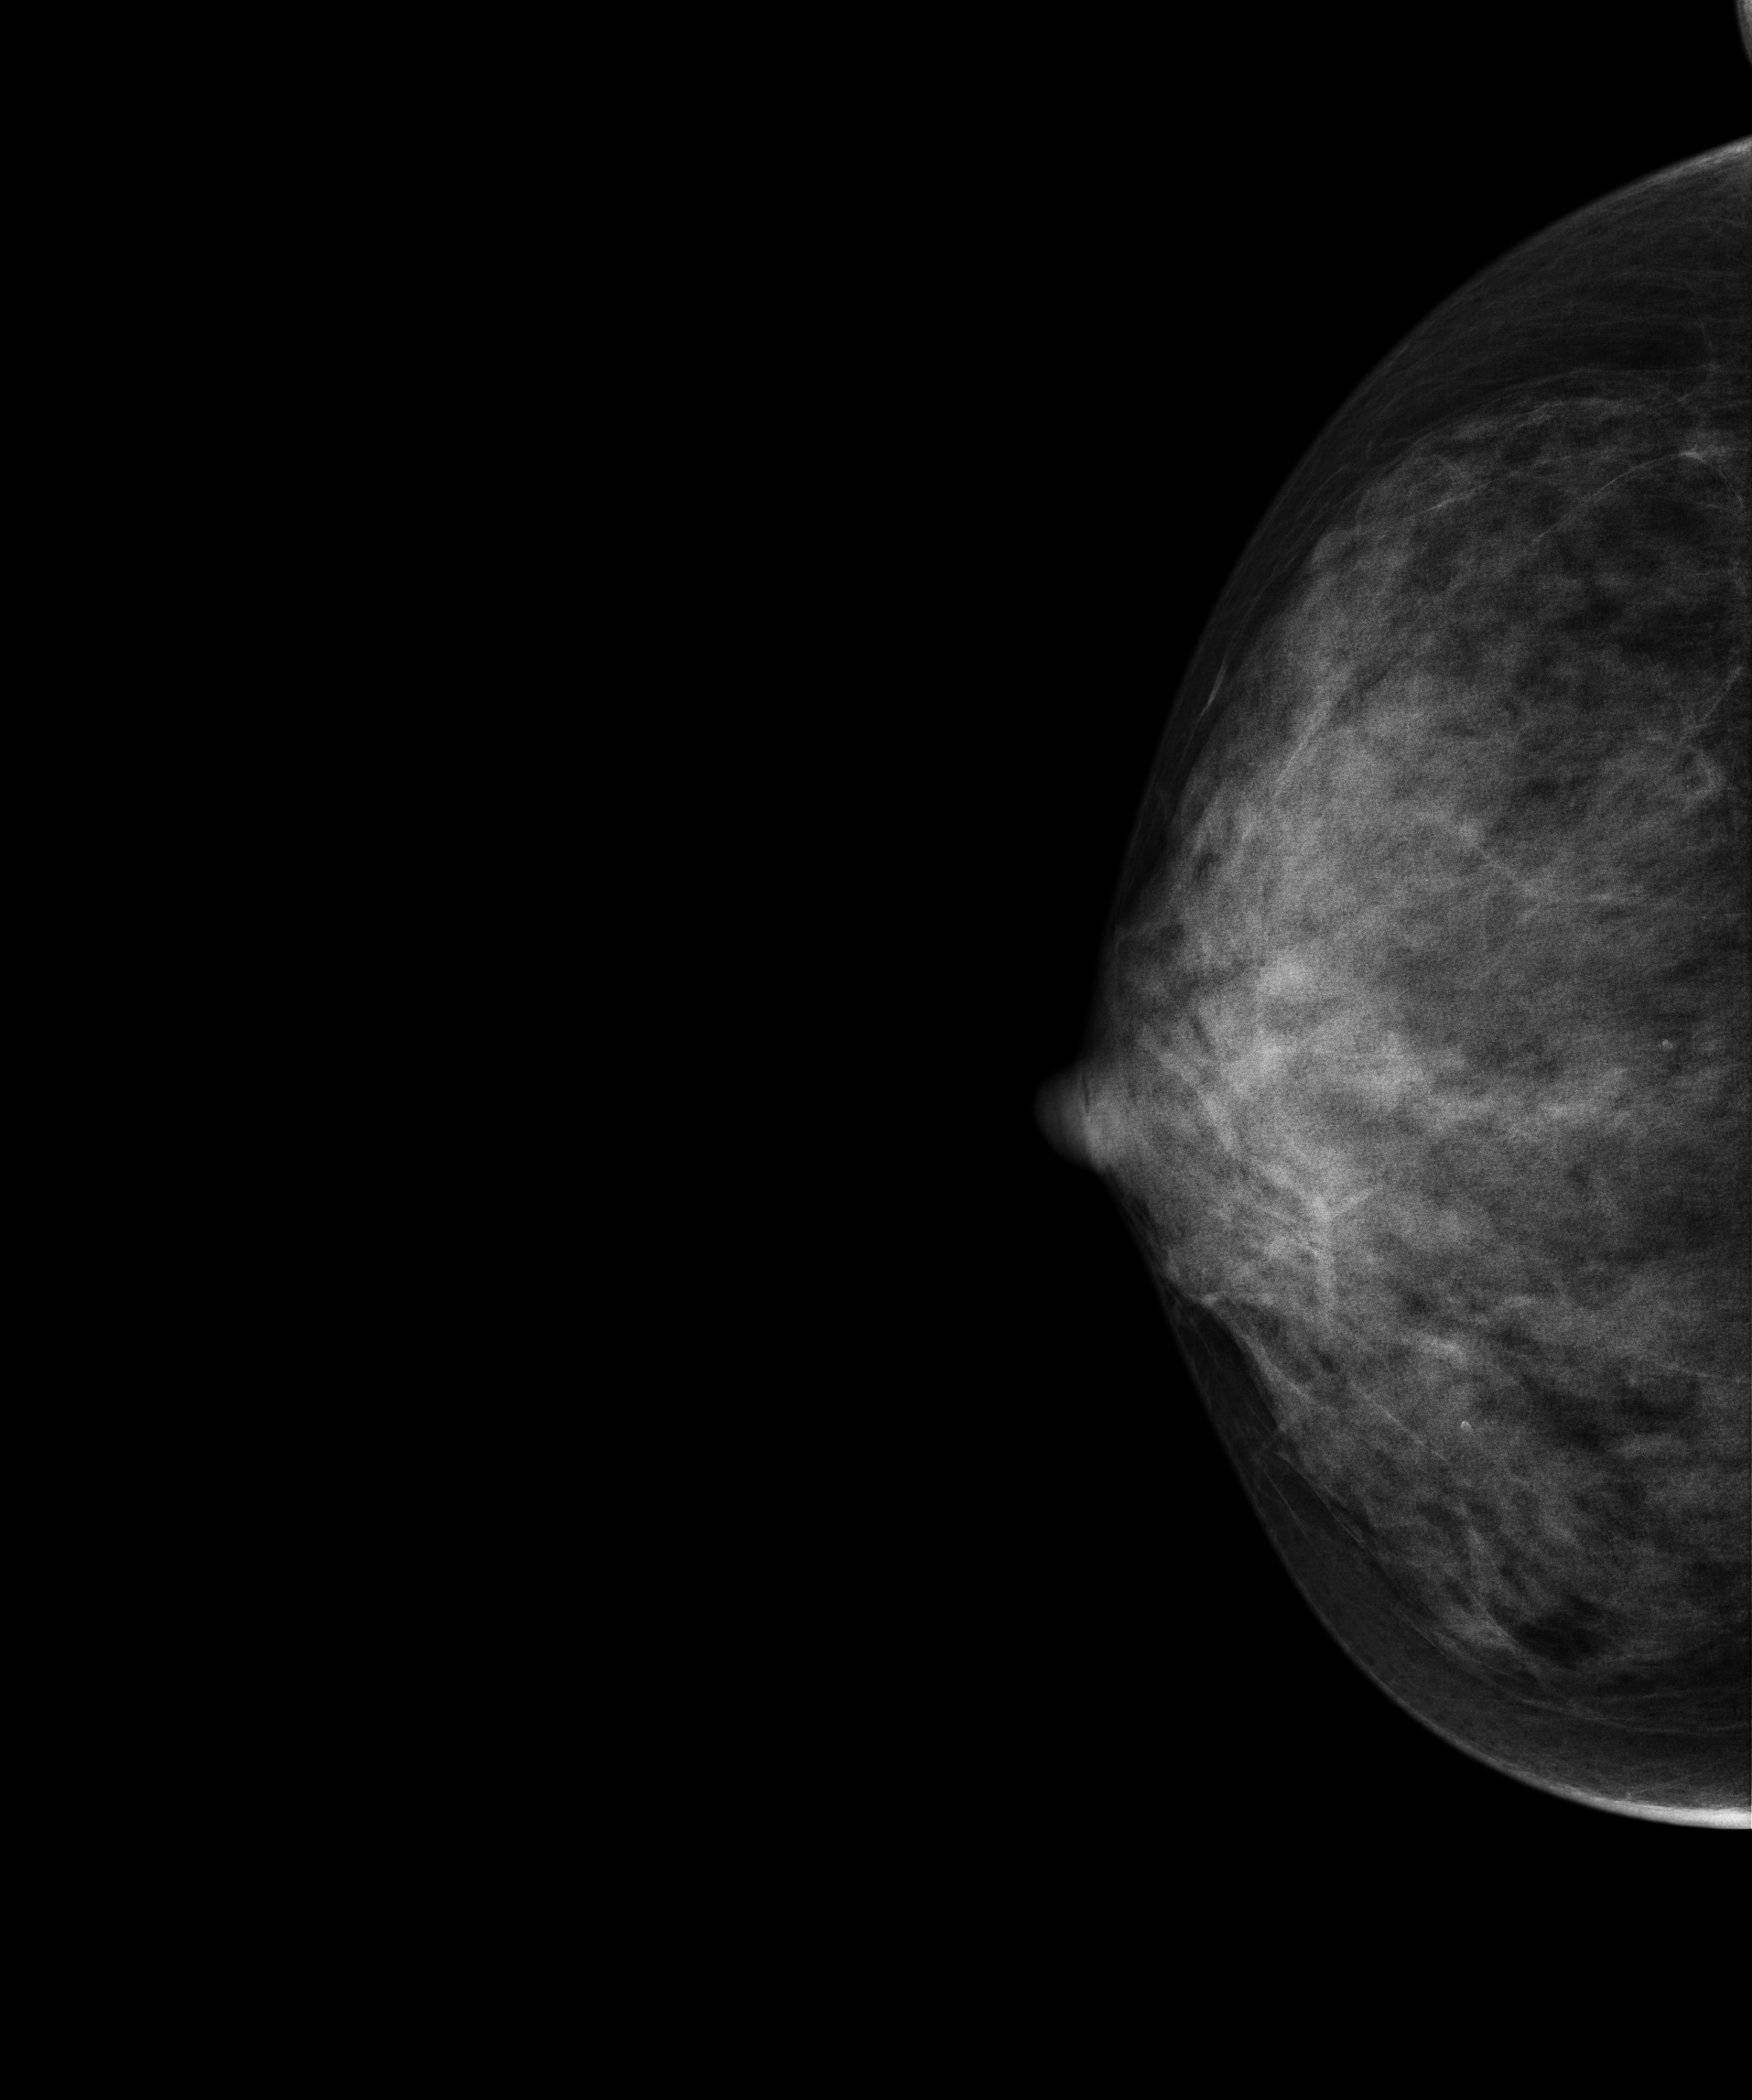
Right-breast mammogram, medio-lateral oblique. Patient age 46.
Contralateral breast — no documented abnormality on this side.